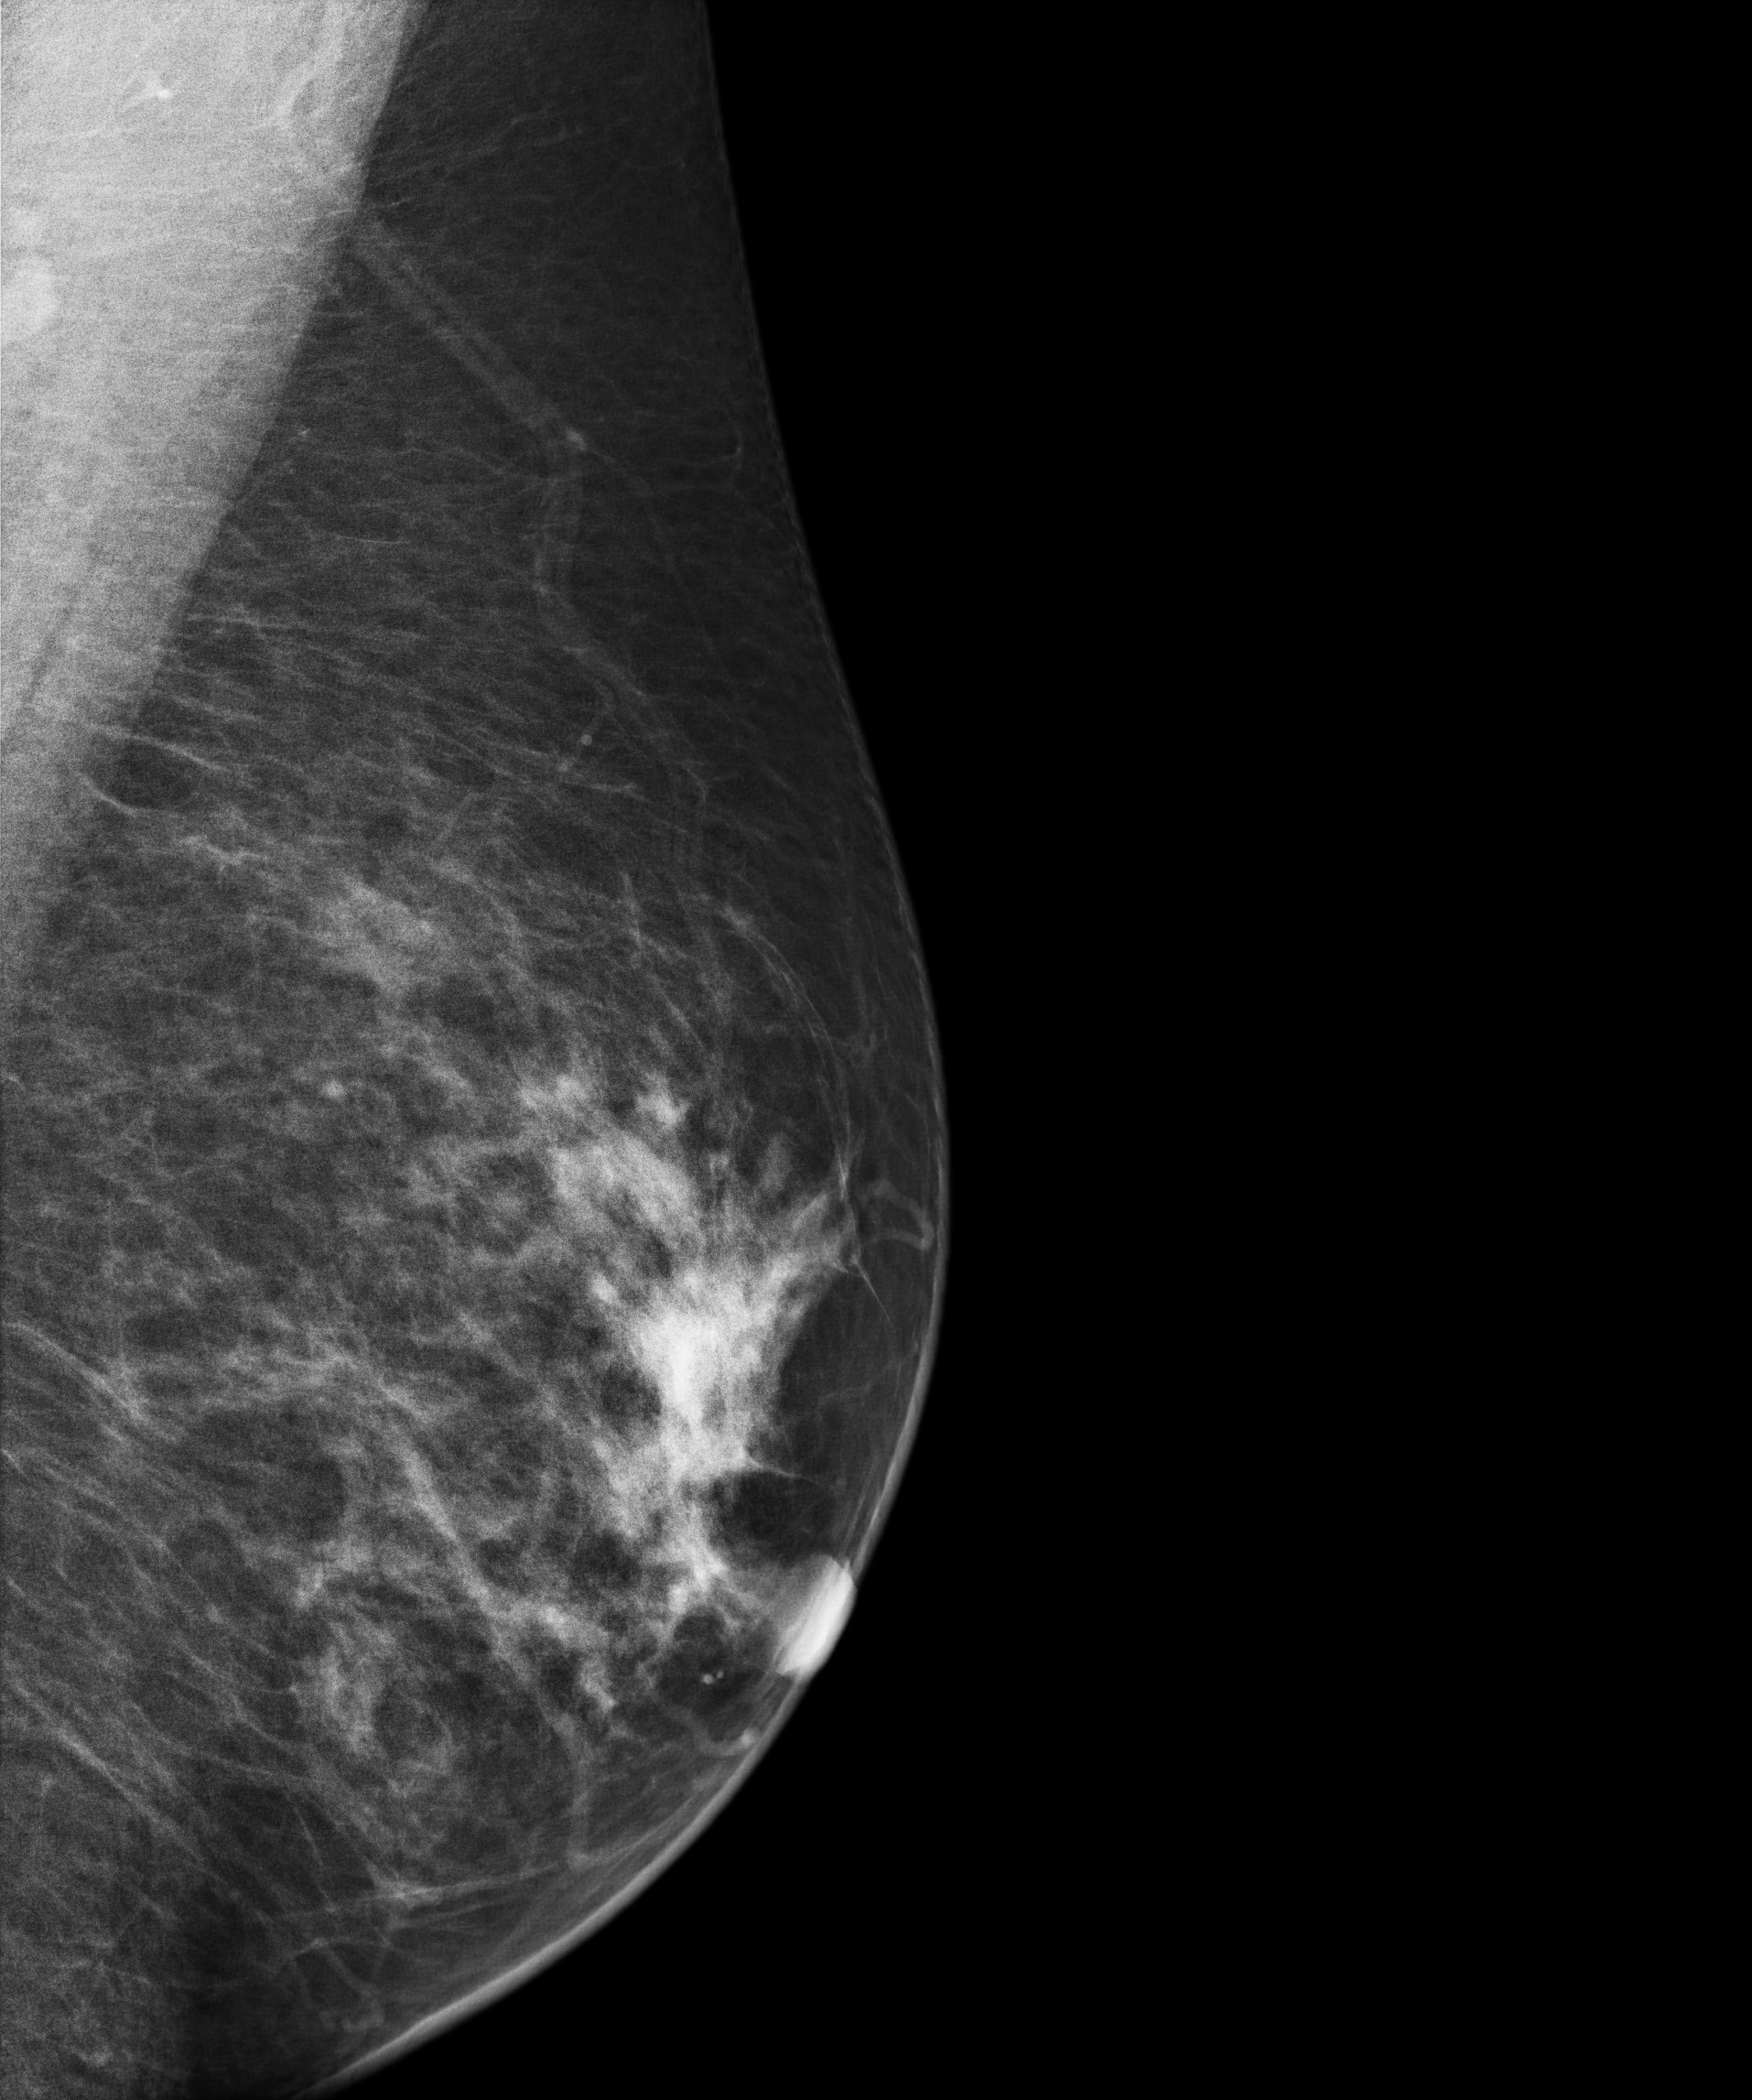
Mammogram — left medio-lateral oblique. Patient age 47.
Contralateral breast — no documented abnormality on this side.